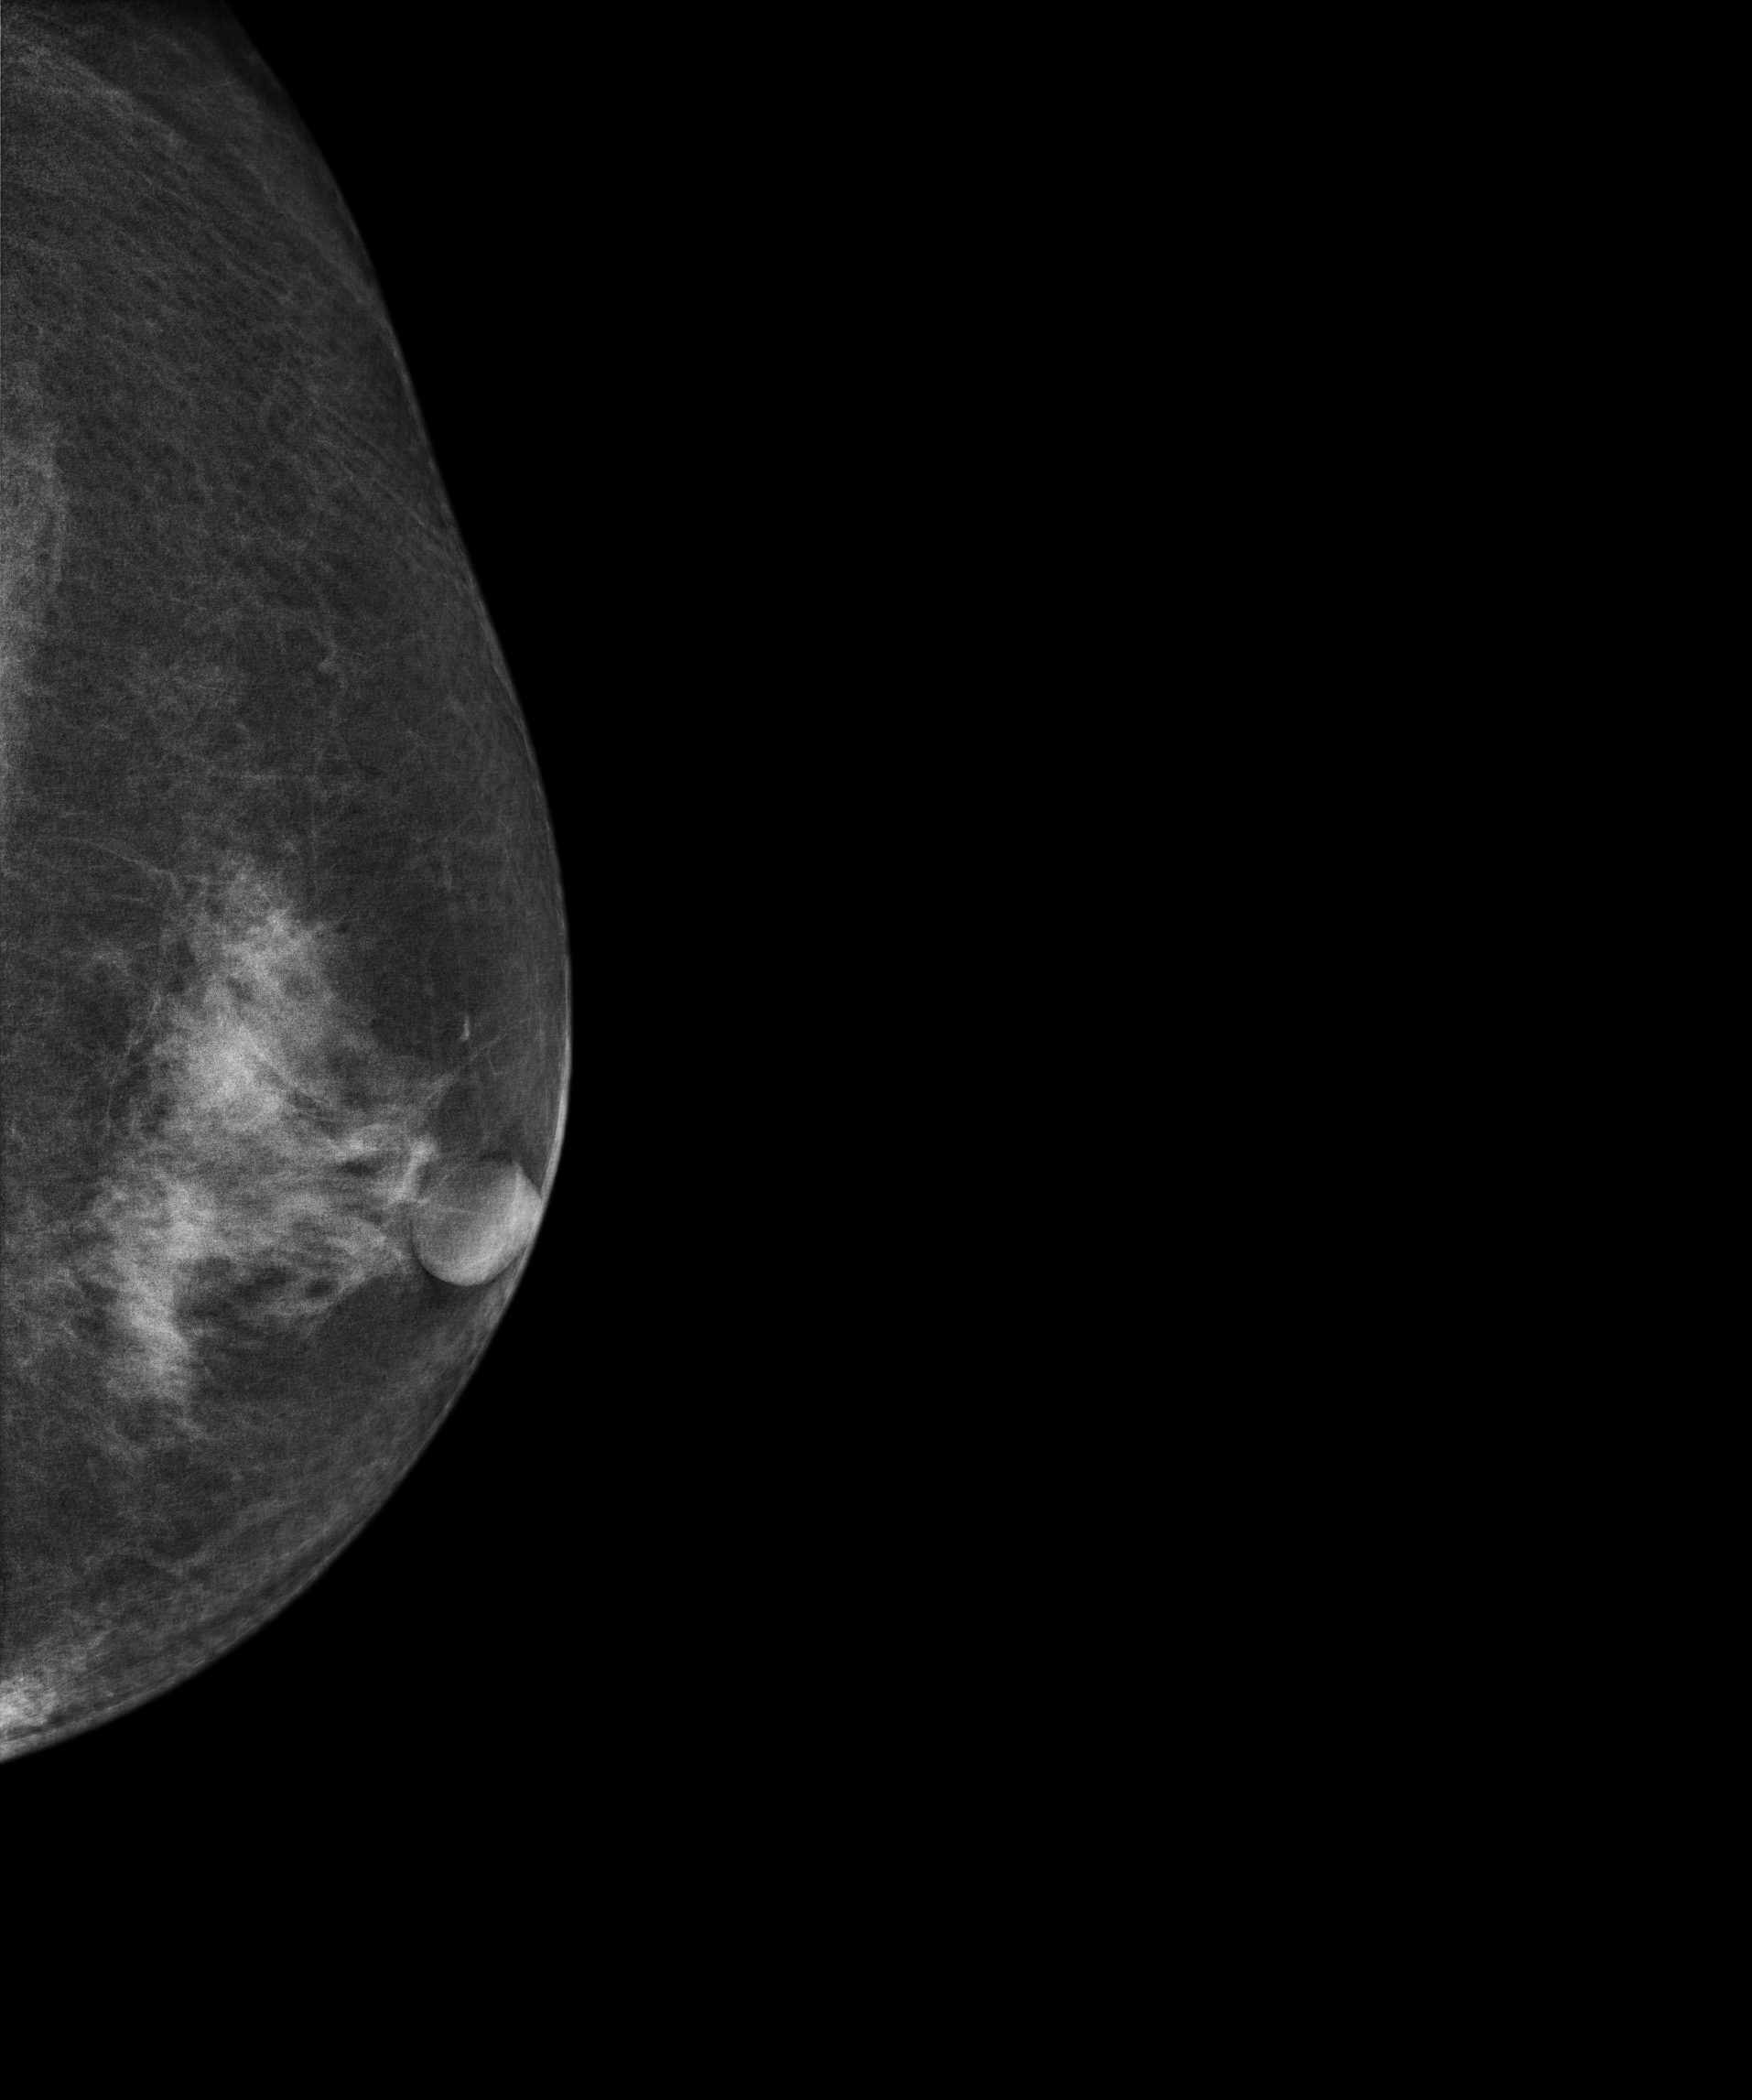
CC mammogram of the left breast. 55-year-old patient.
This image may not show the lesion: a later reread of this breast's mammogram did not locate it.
This breast has a mass, biopsy-proven benign.